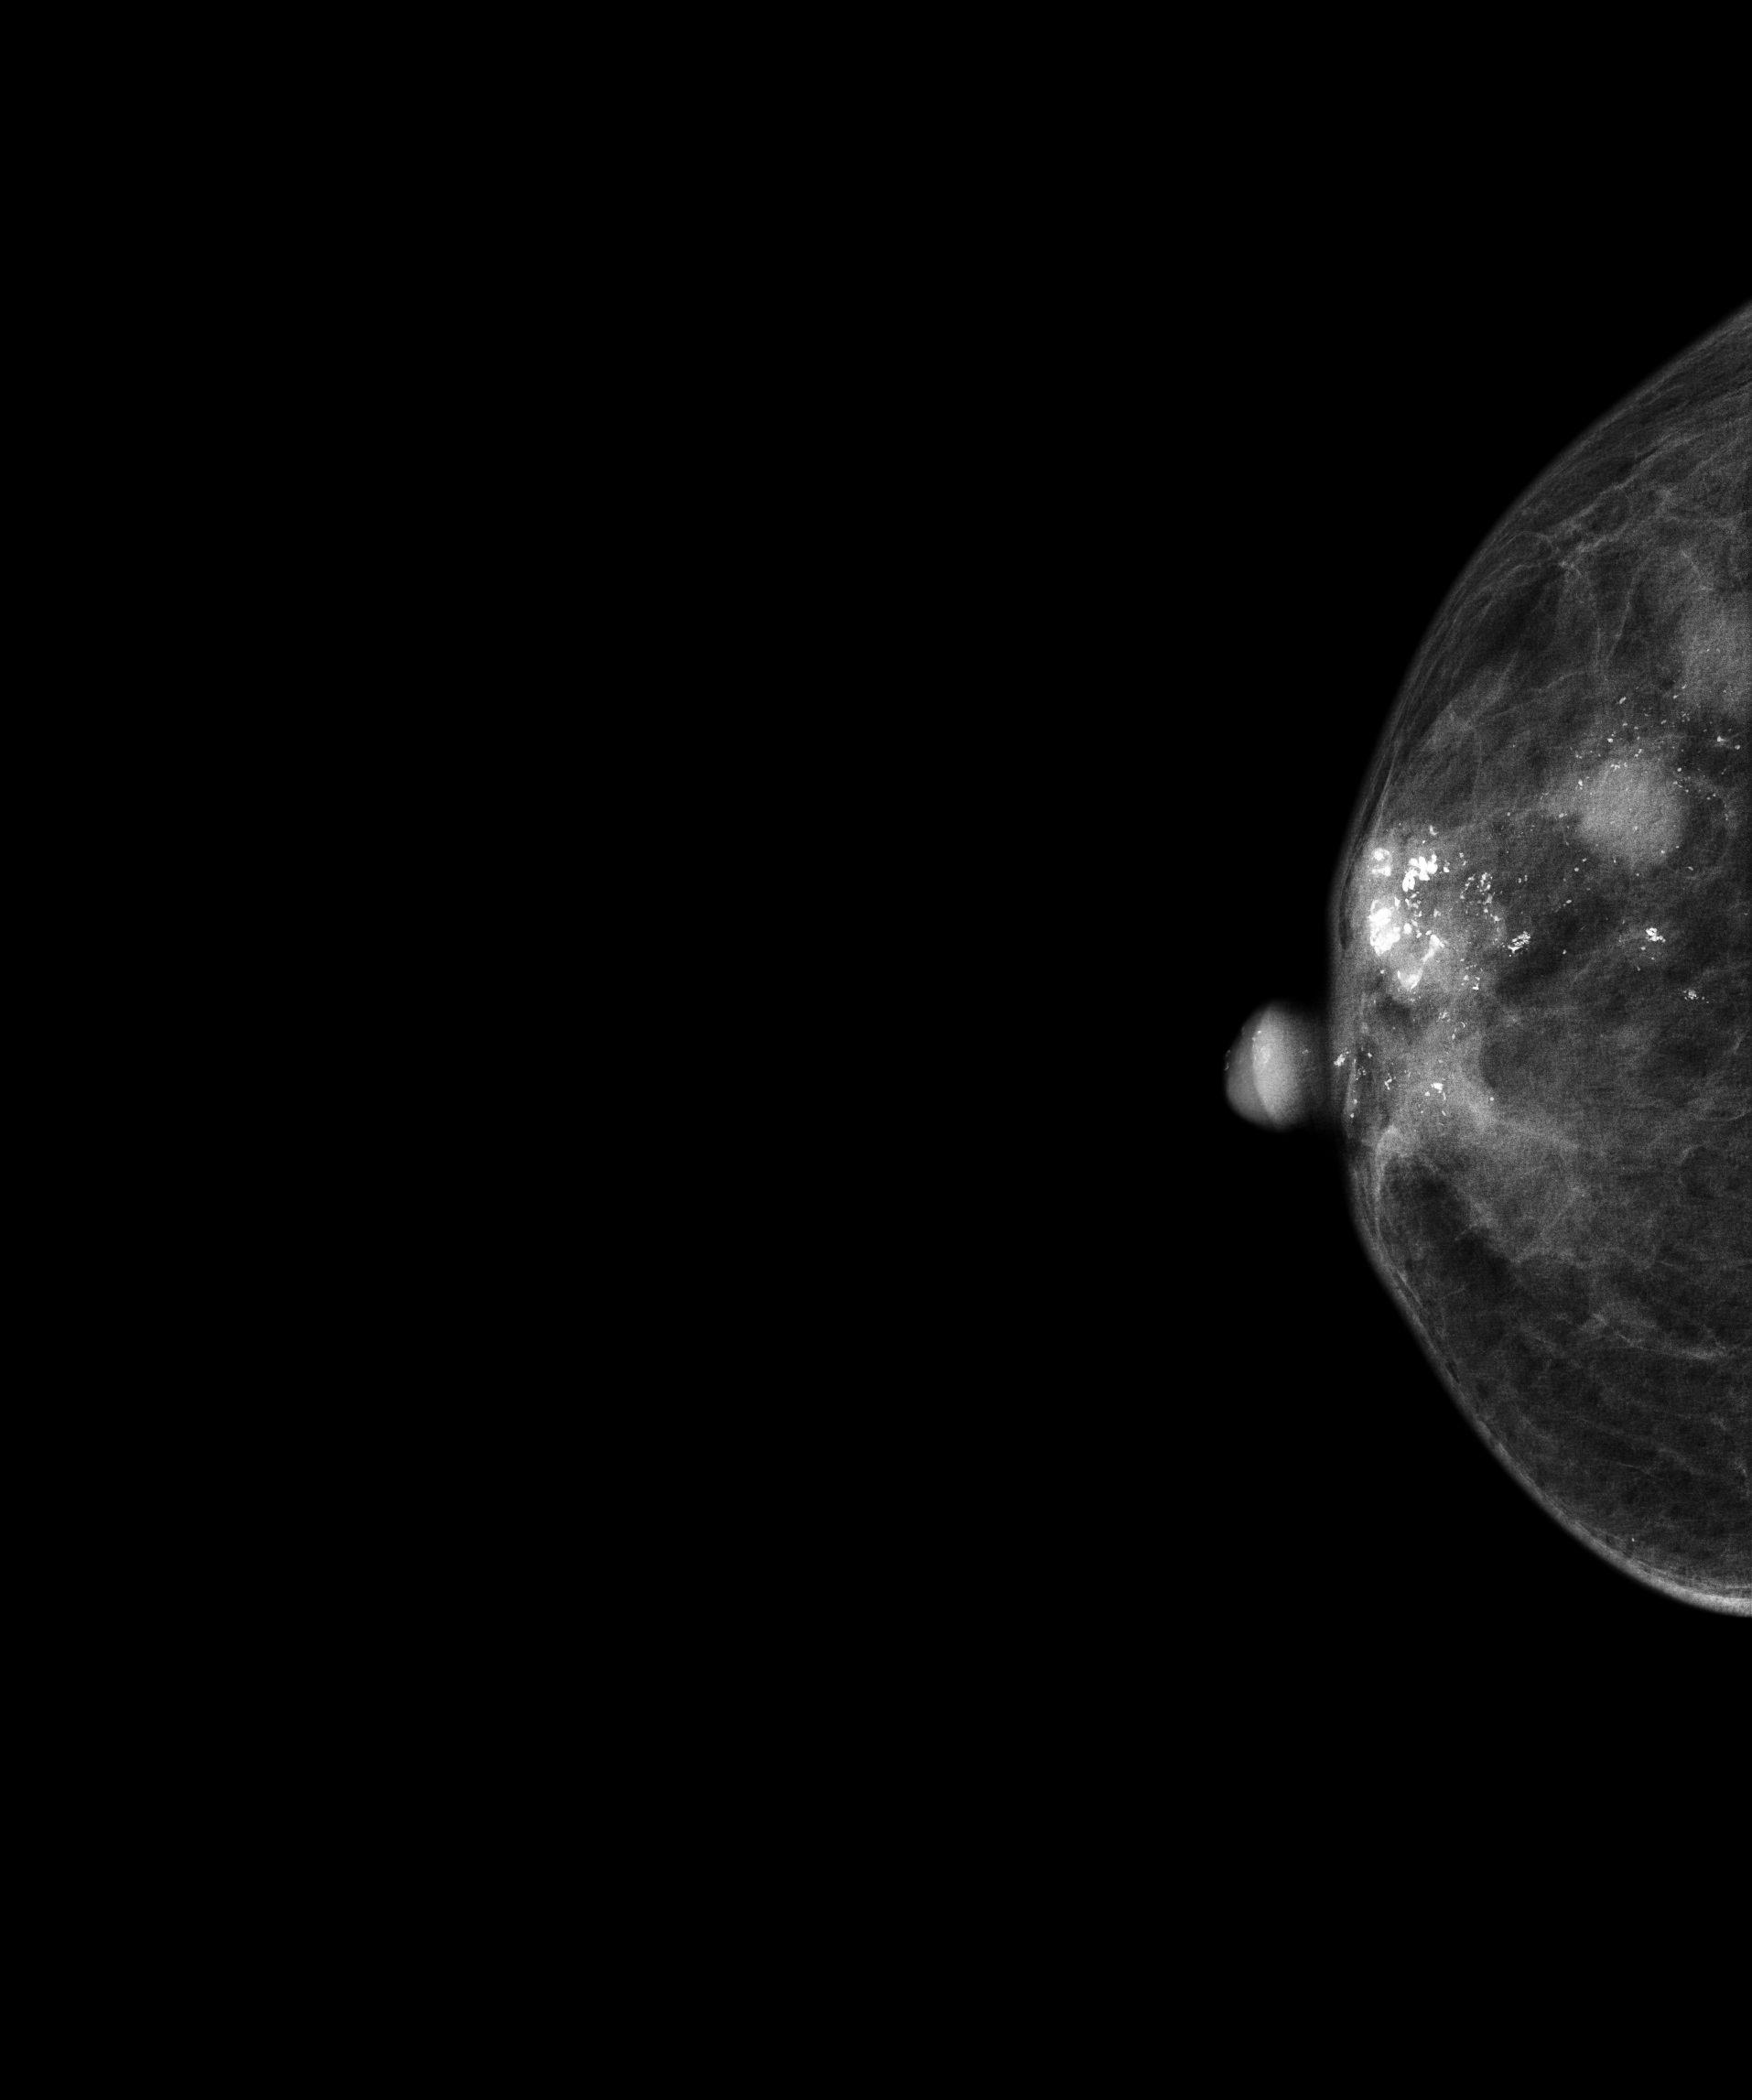
Mammogram, right breast, CC view. 63-year-old patient.
This breast has a mass and calcifications, biopsy-proven malignant. Molecular subtype: luminal B.